Mammogram, right breast, MLO view. 34 y/o patient.
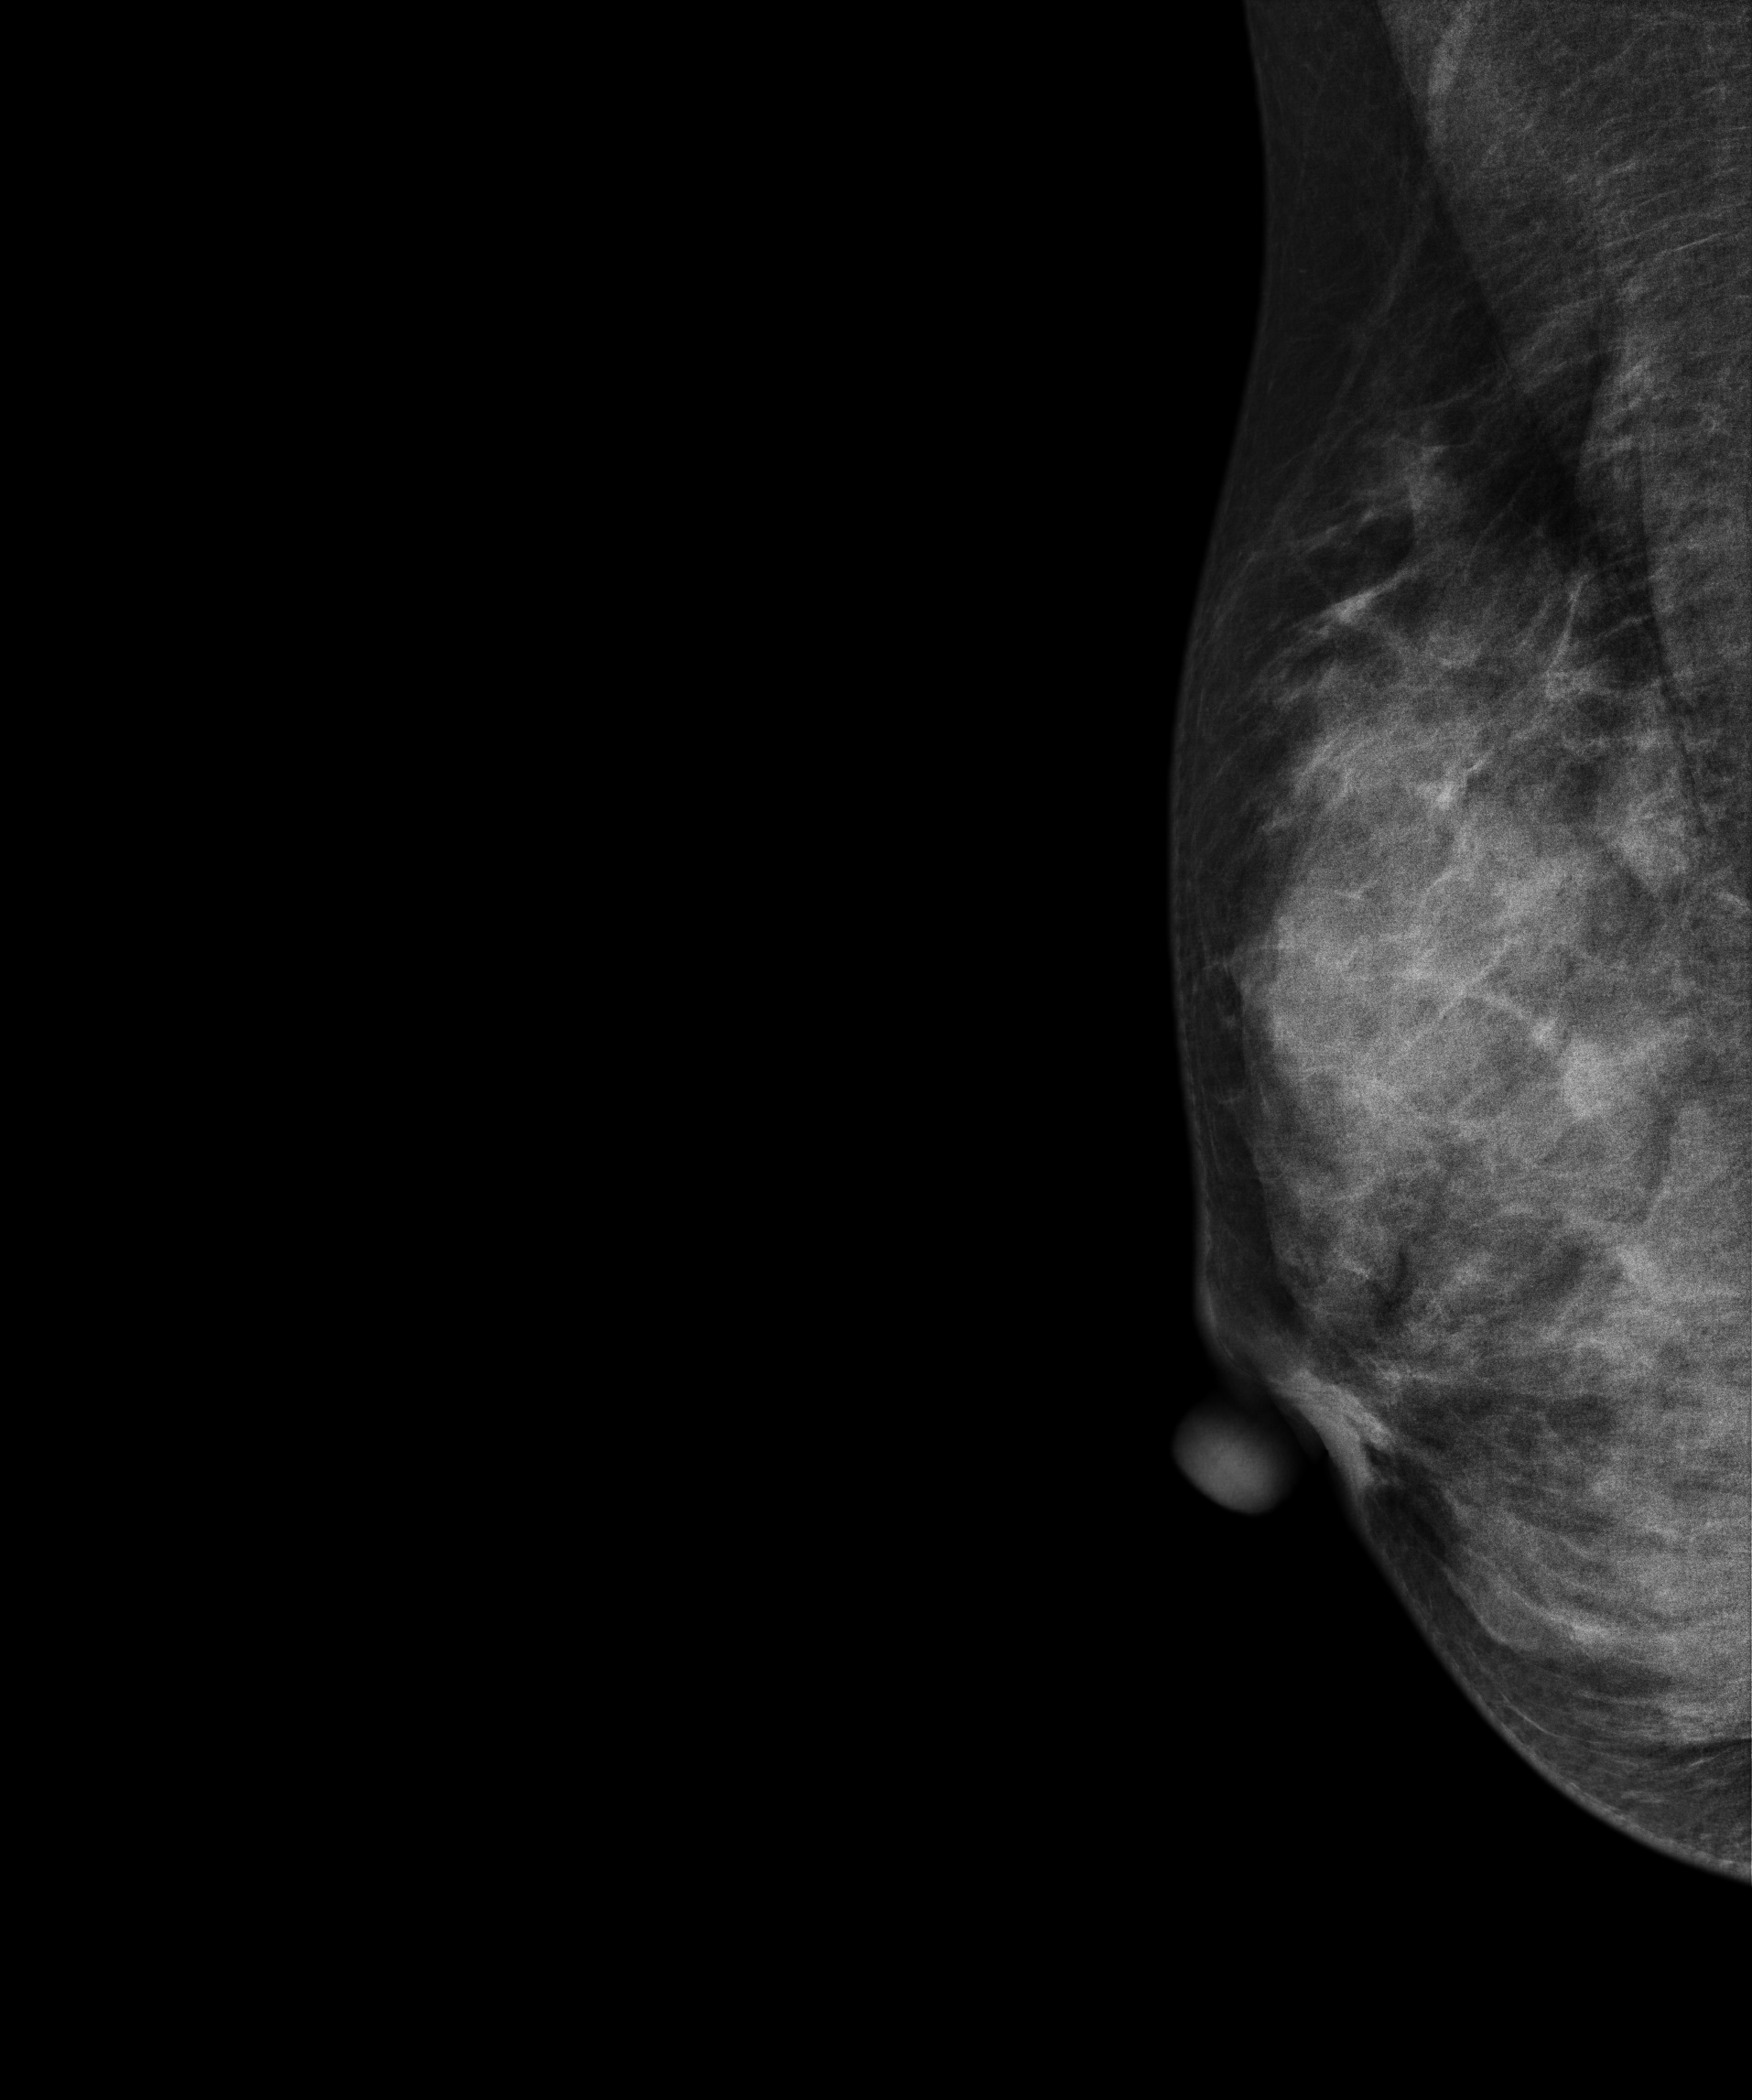
Contralateral breast — no documented abnormality on this side.